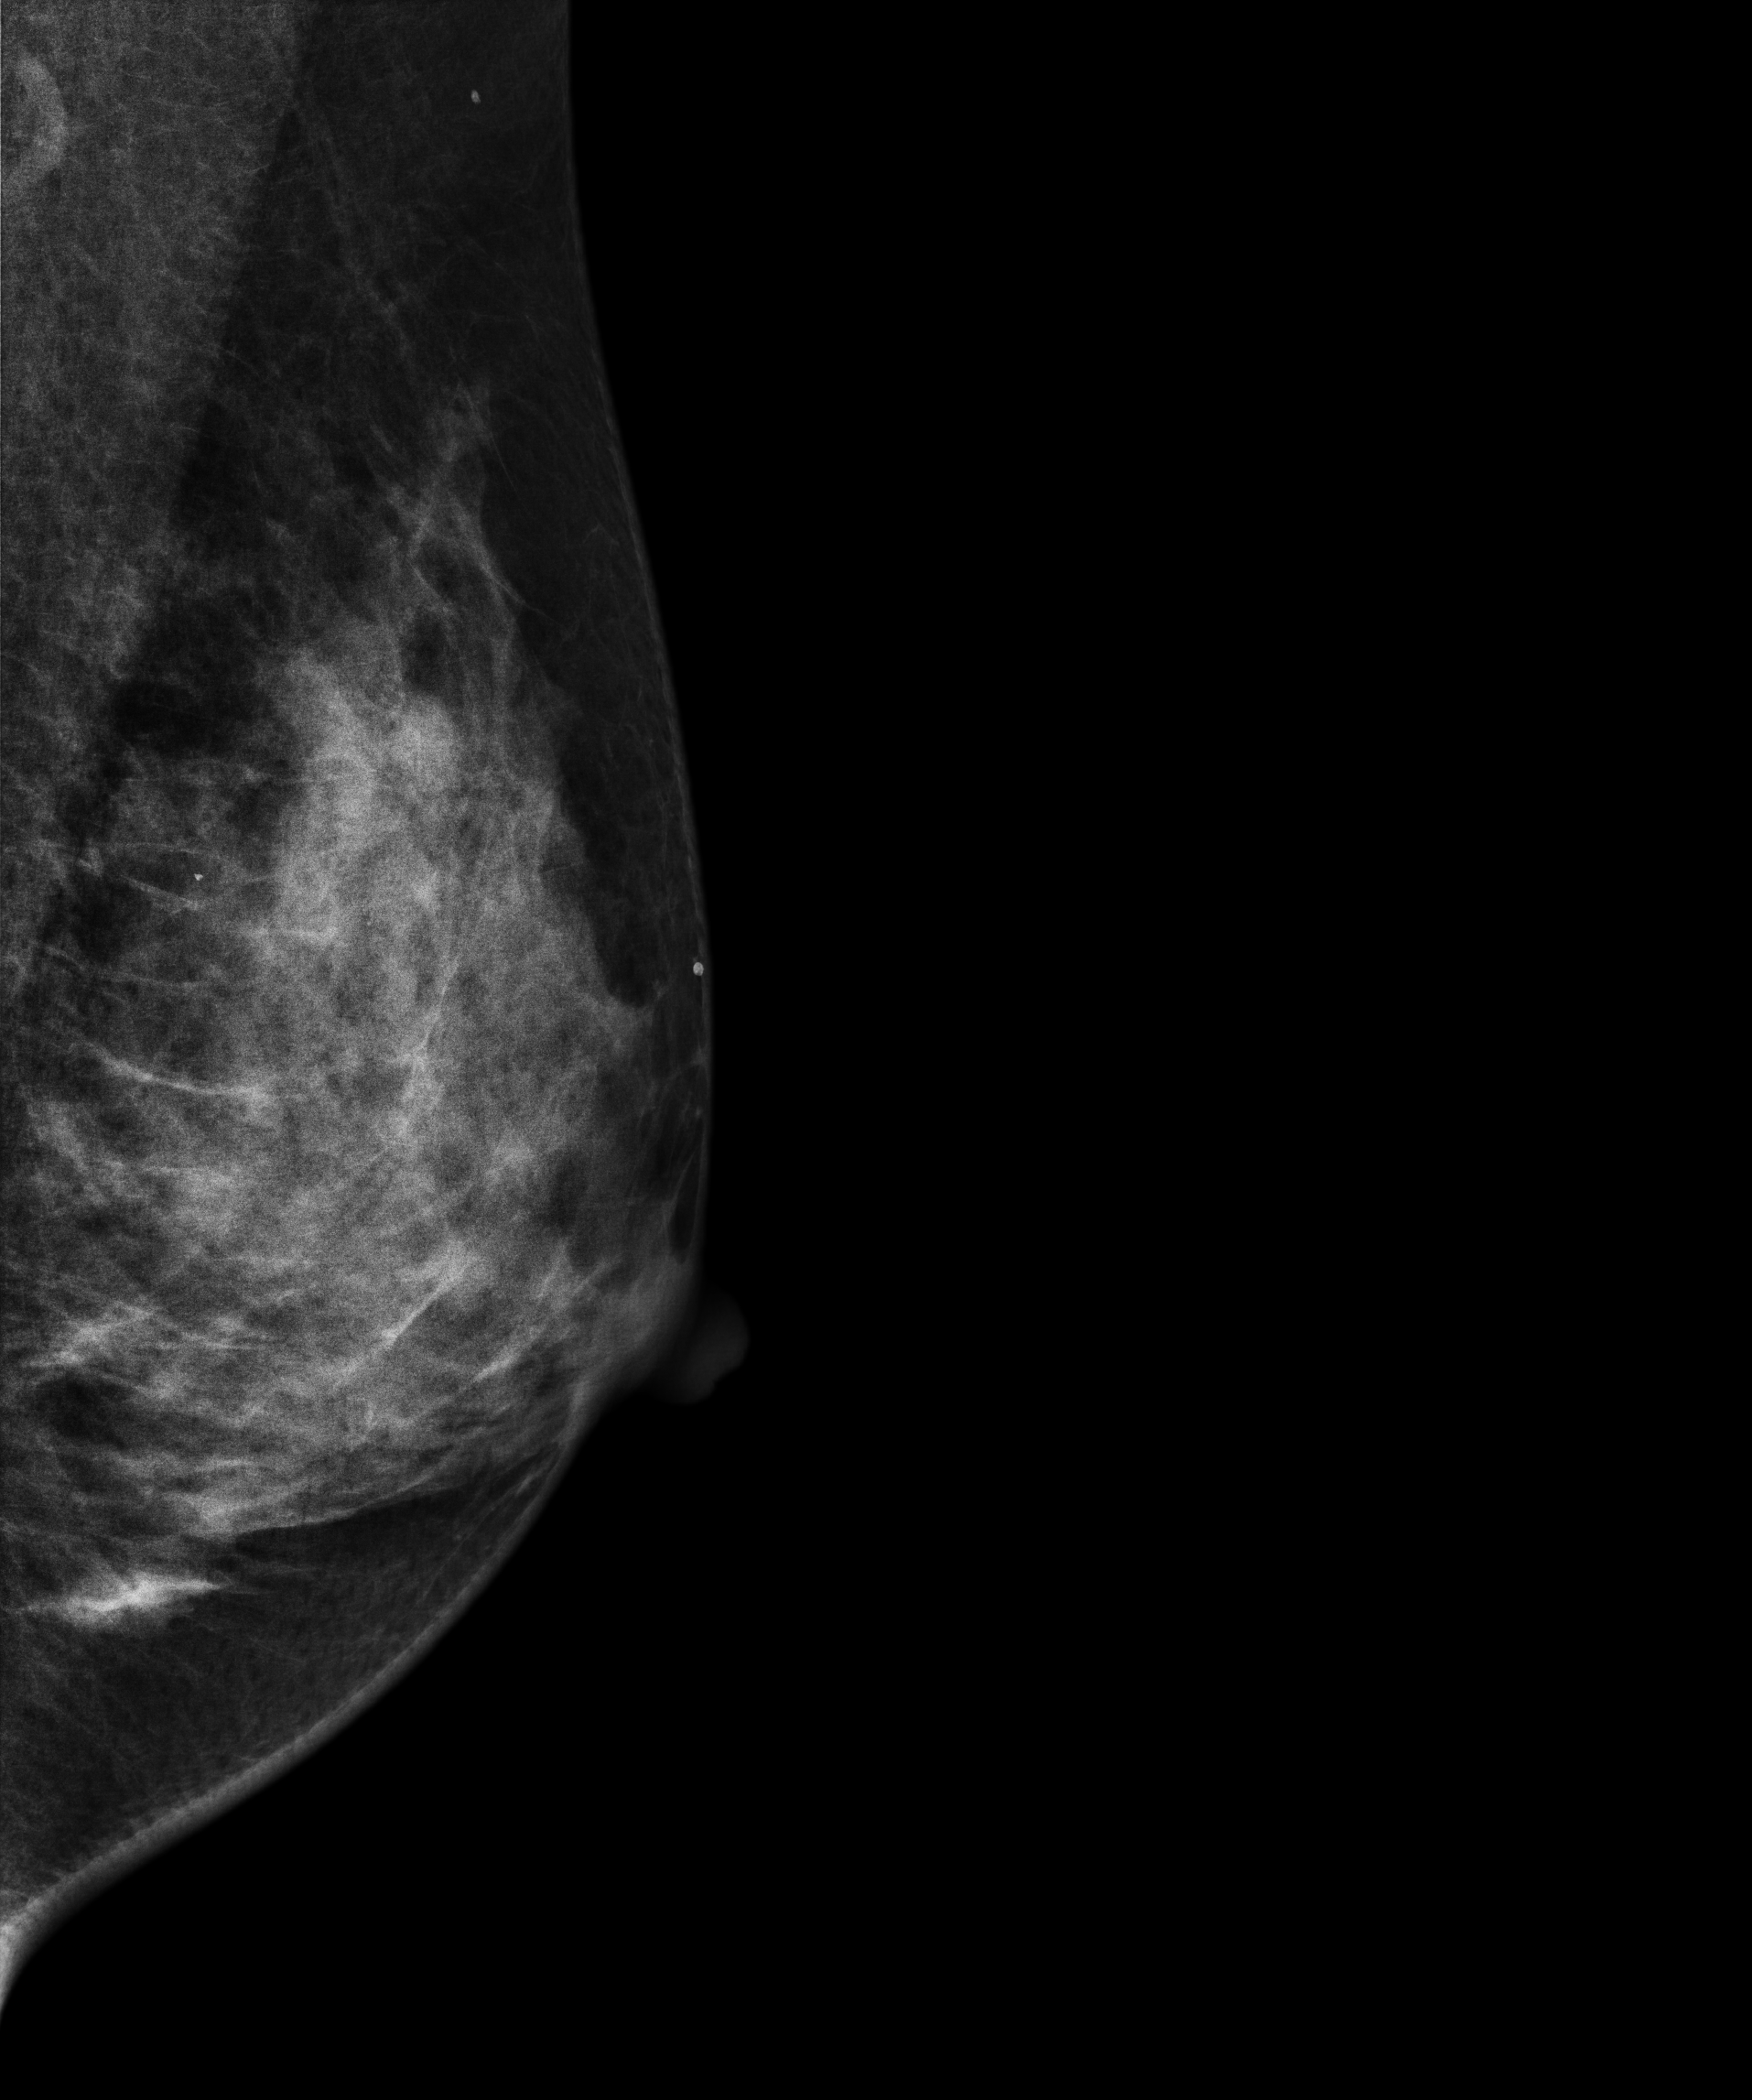
Mammogram, left breast, medio-lateral oblique view. 37-year-old patient.
Contralateral breast — no documented abnormality on this side.